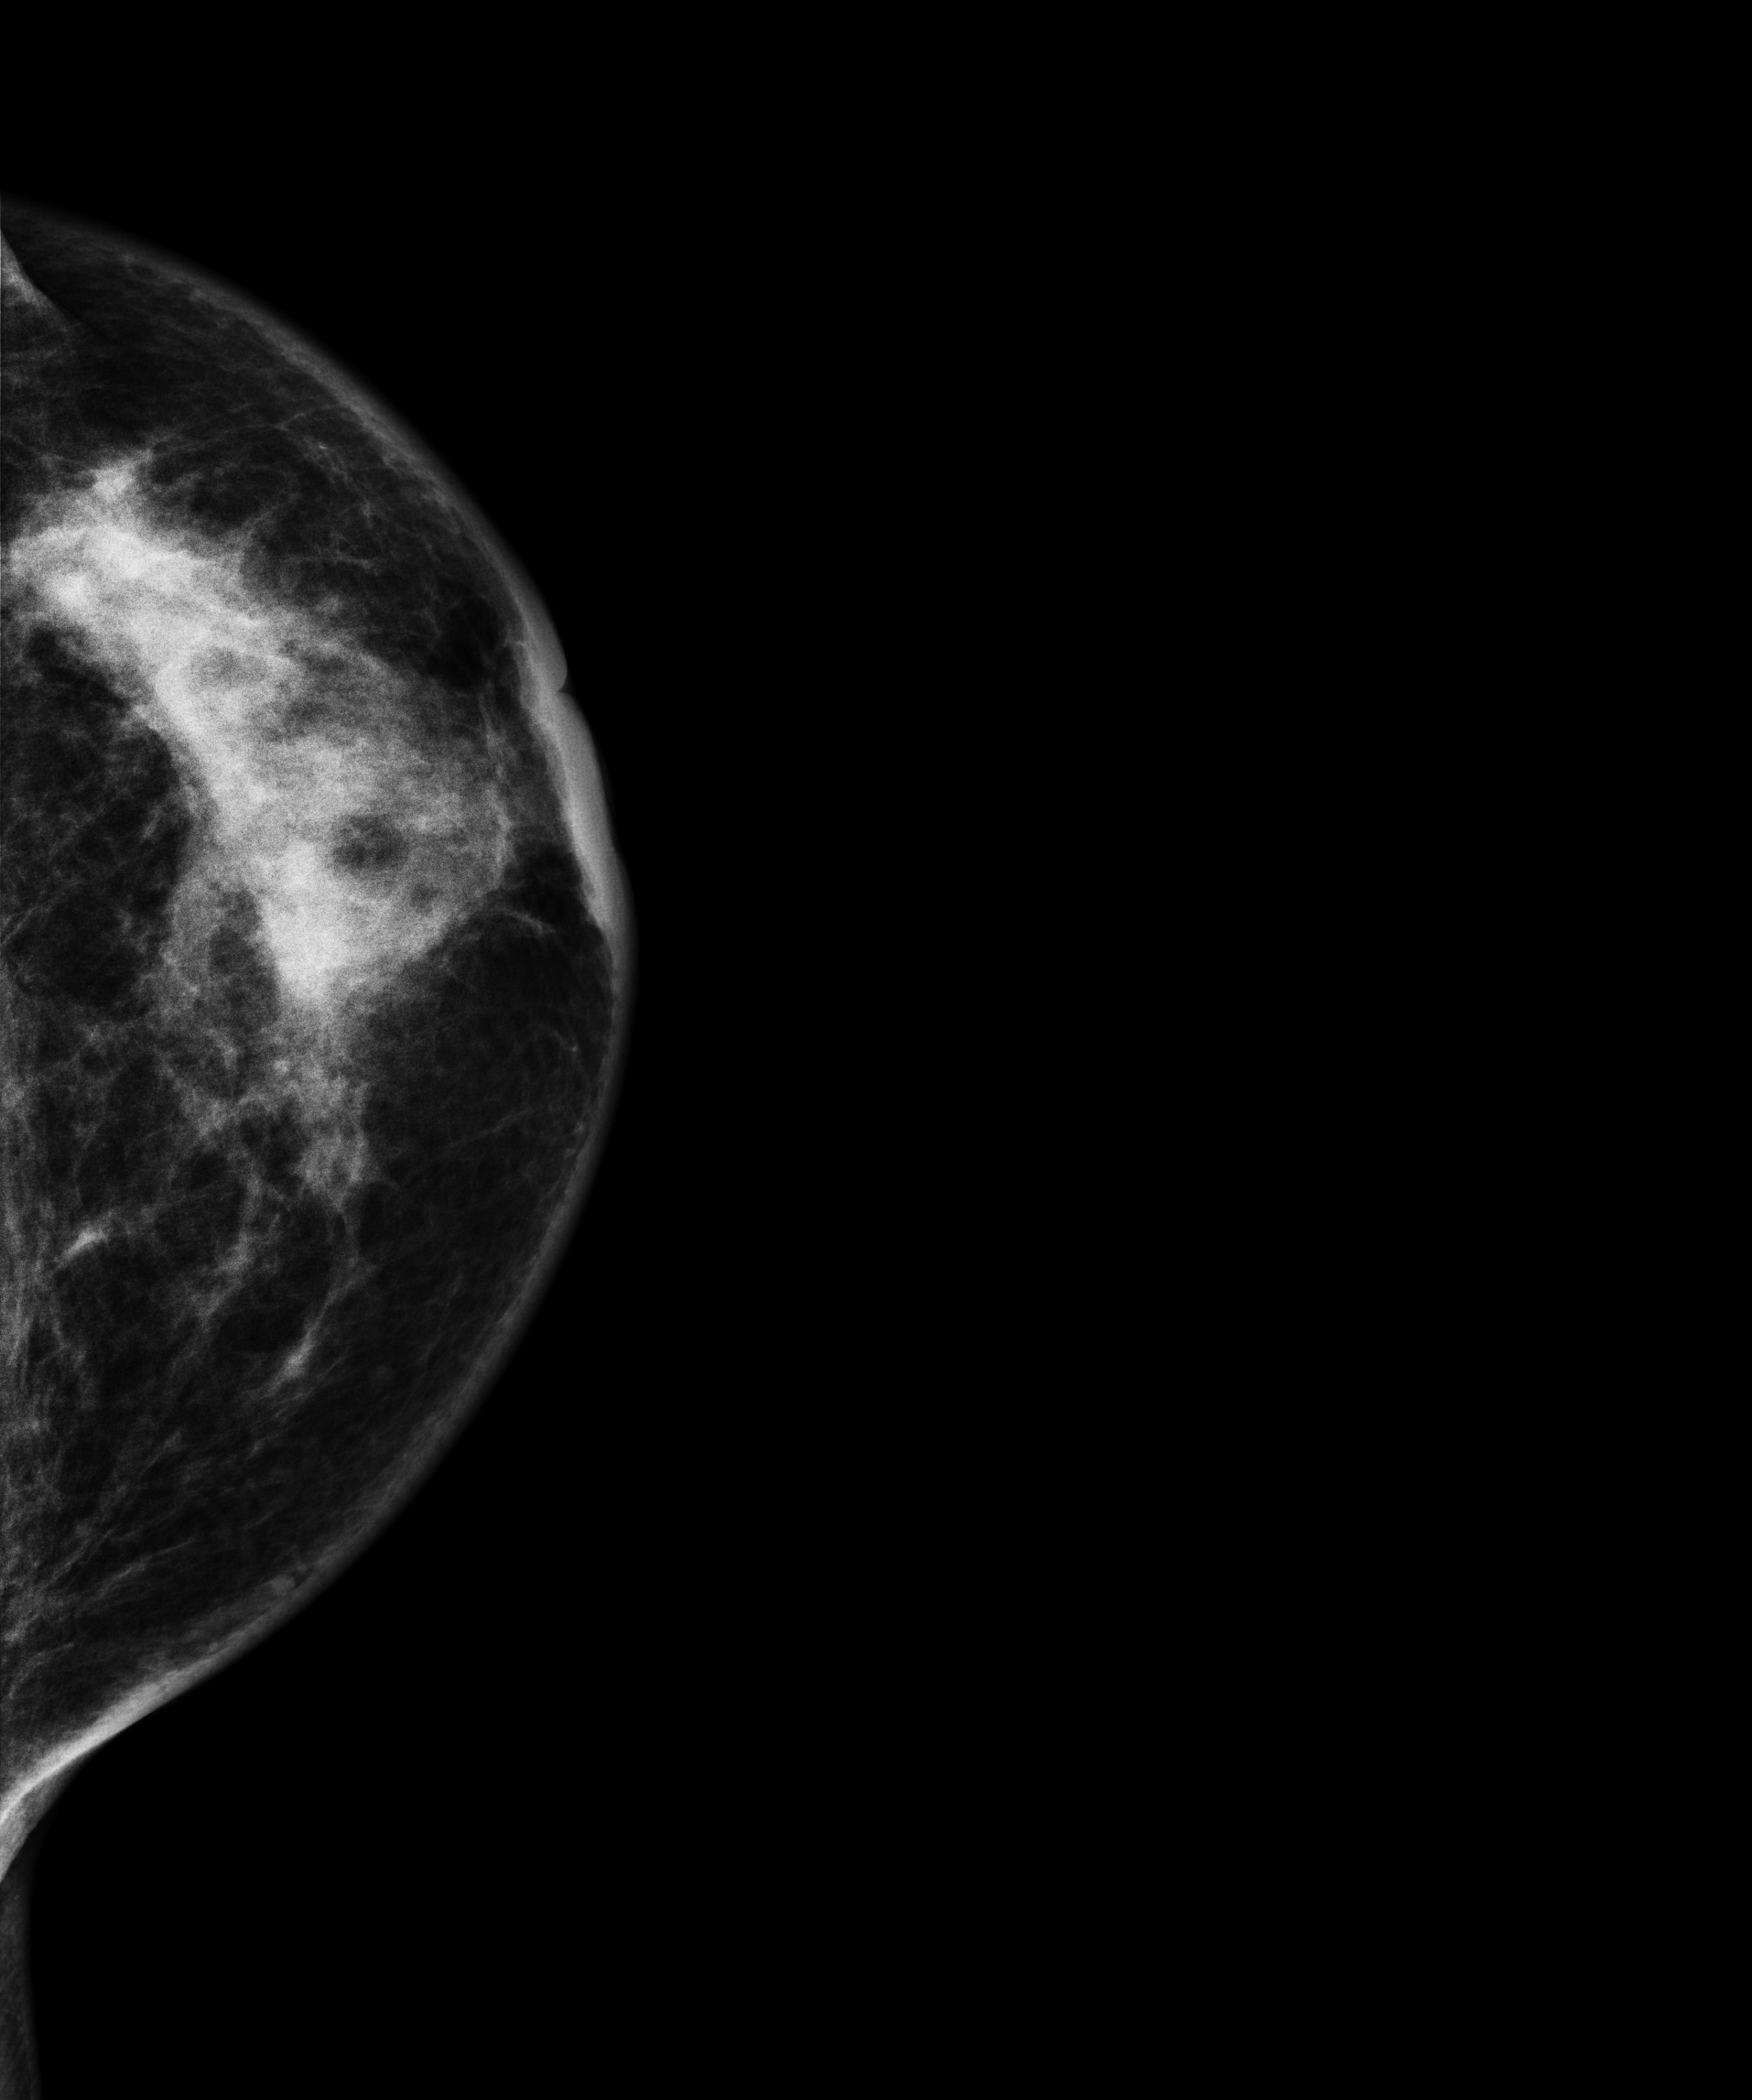
Left-breast mammogram, CC. 59 y/o patient.
This breast has a mass, biopsy-proven malignant.